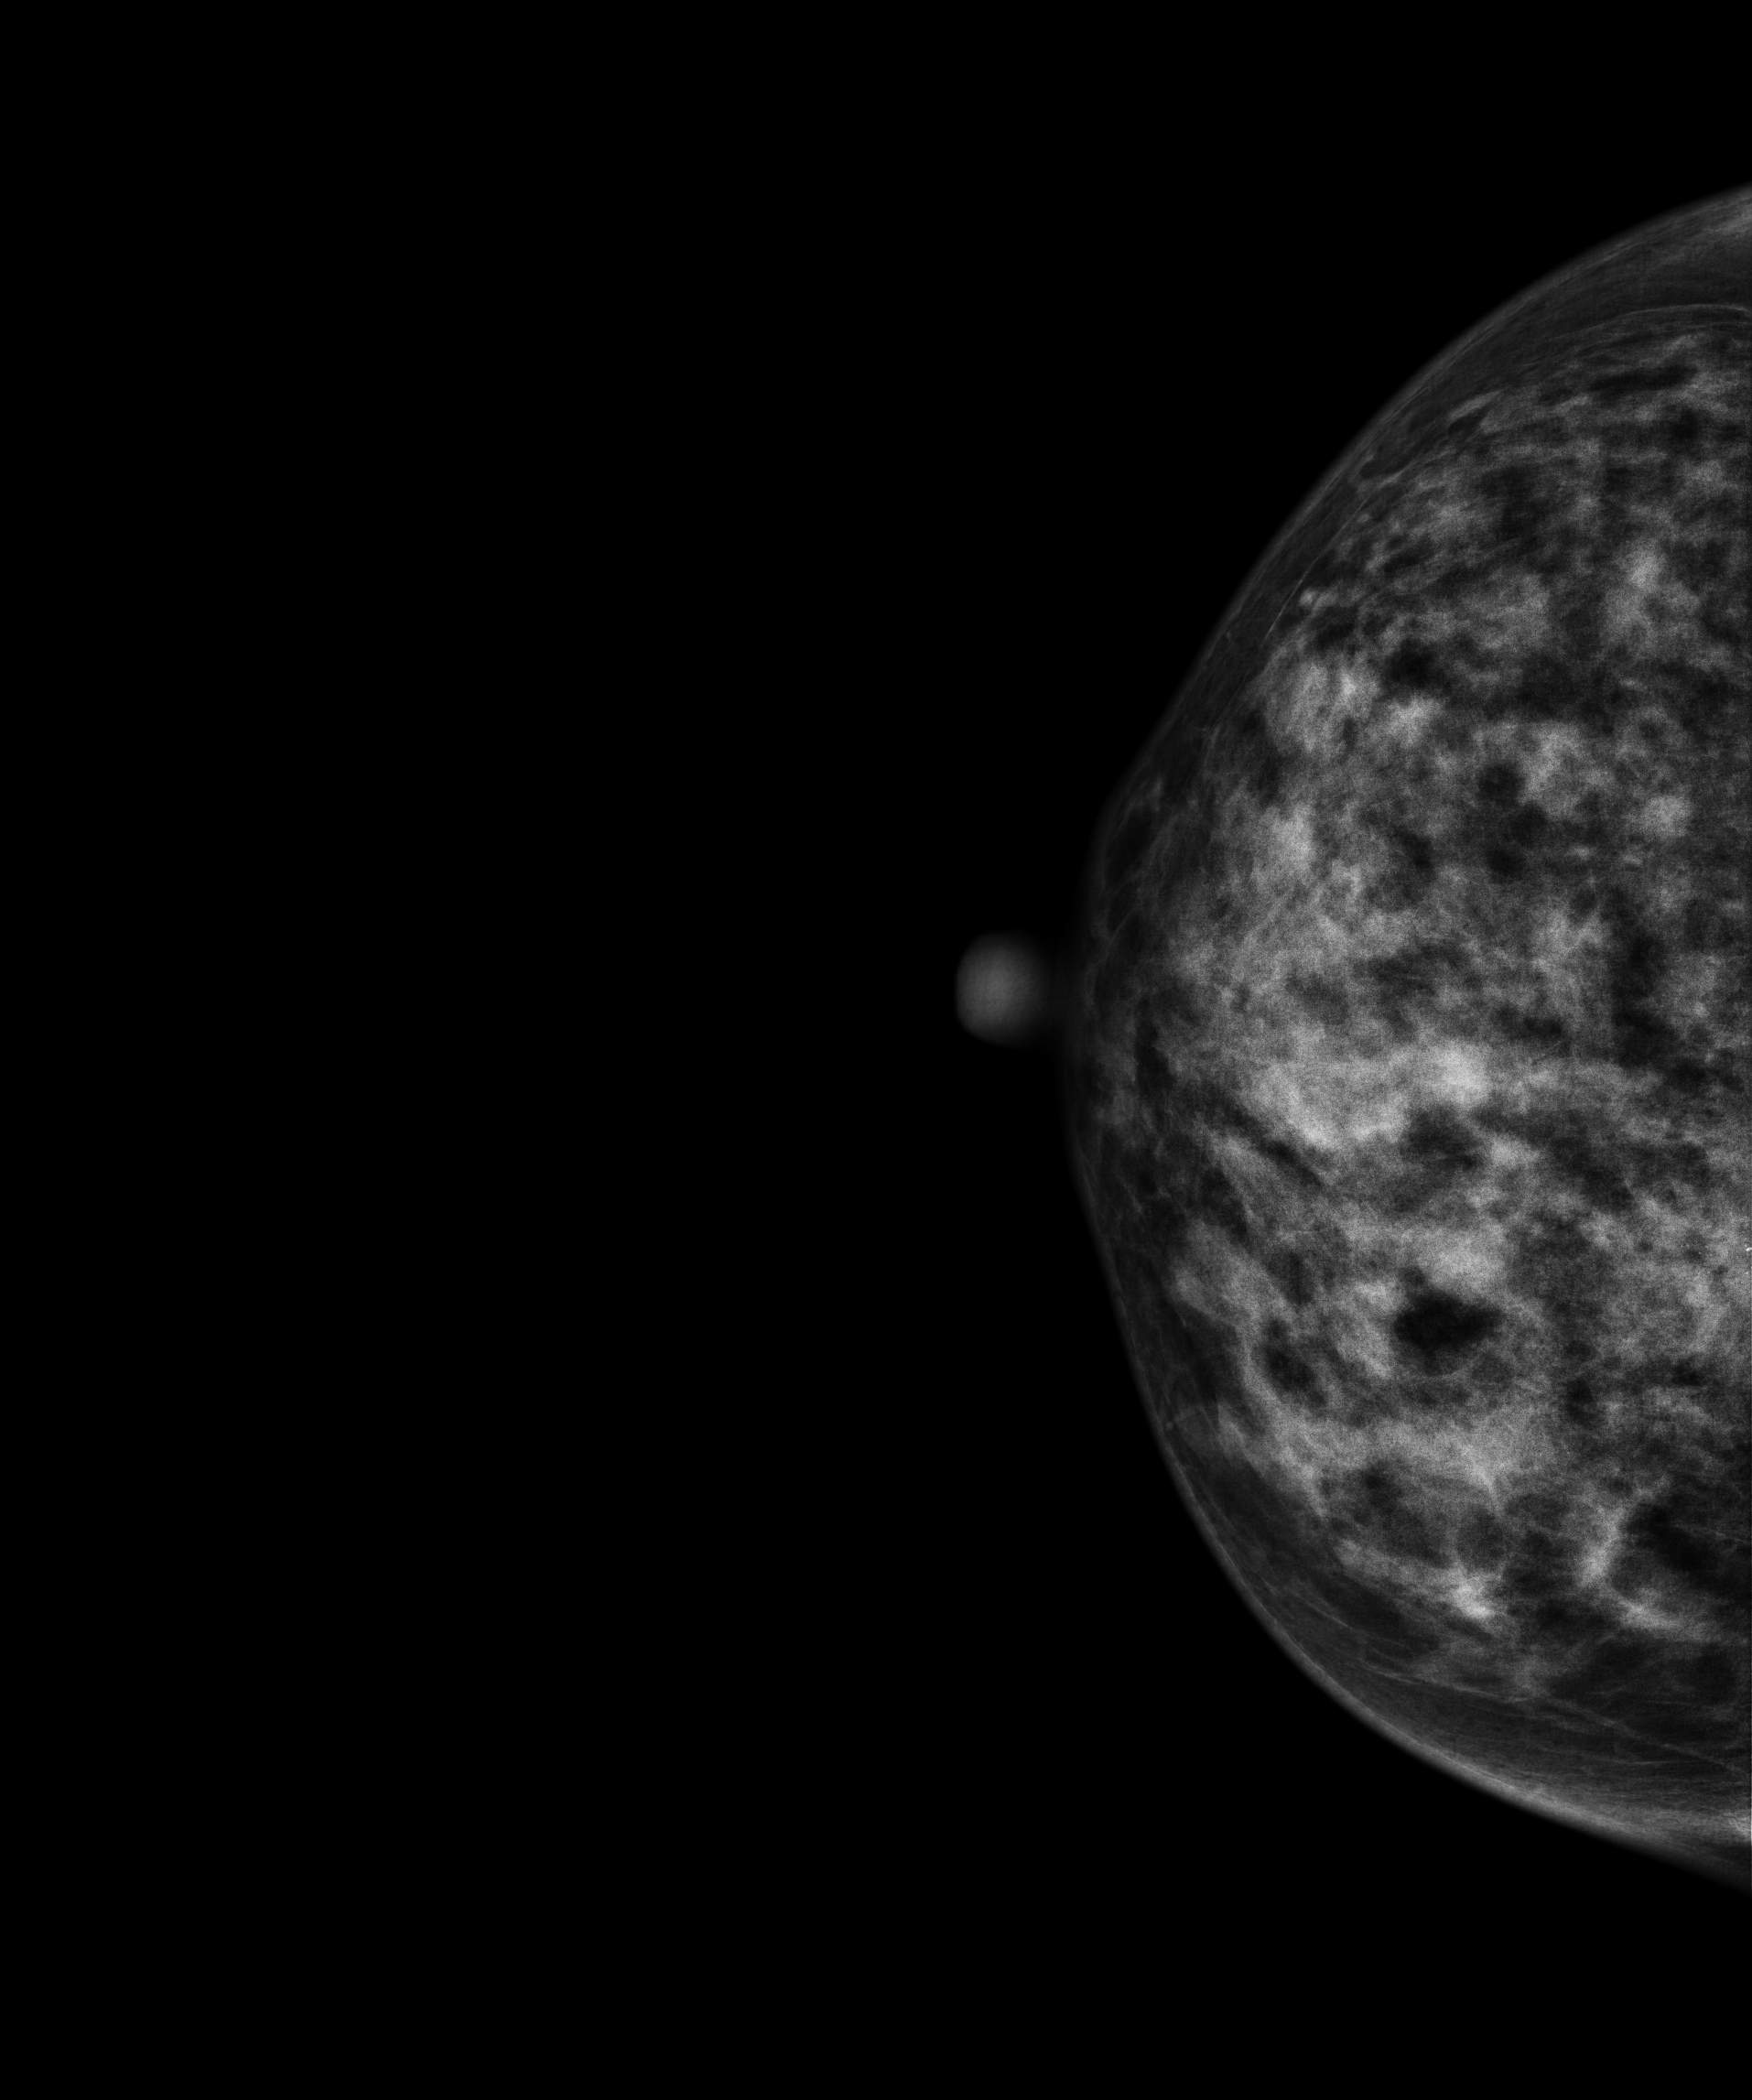
Mammogram, right breast, cranio-caudal view. 42 y/o patient.
This breast has a mass and calcifications, histologically confirmed malignant. Molecular subtype: HER2-enriched.